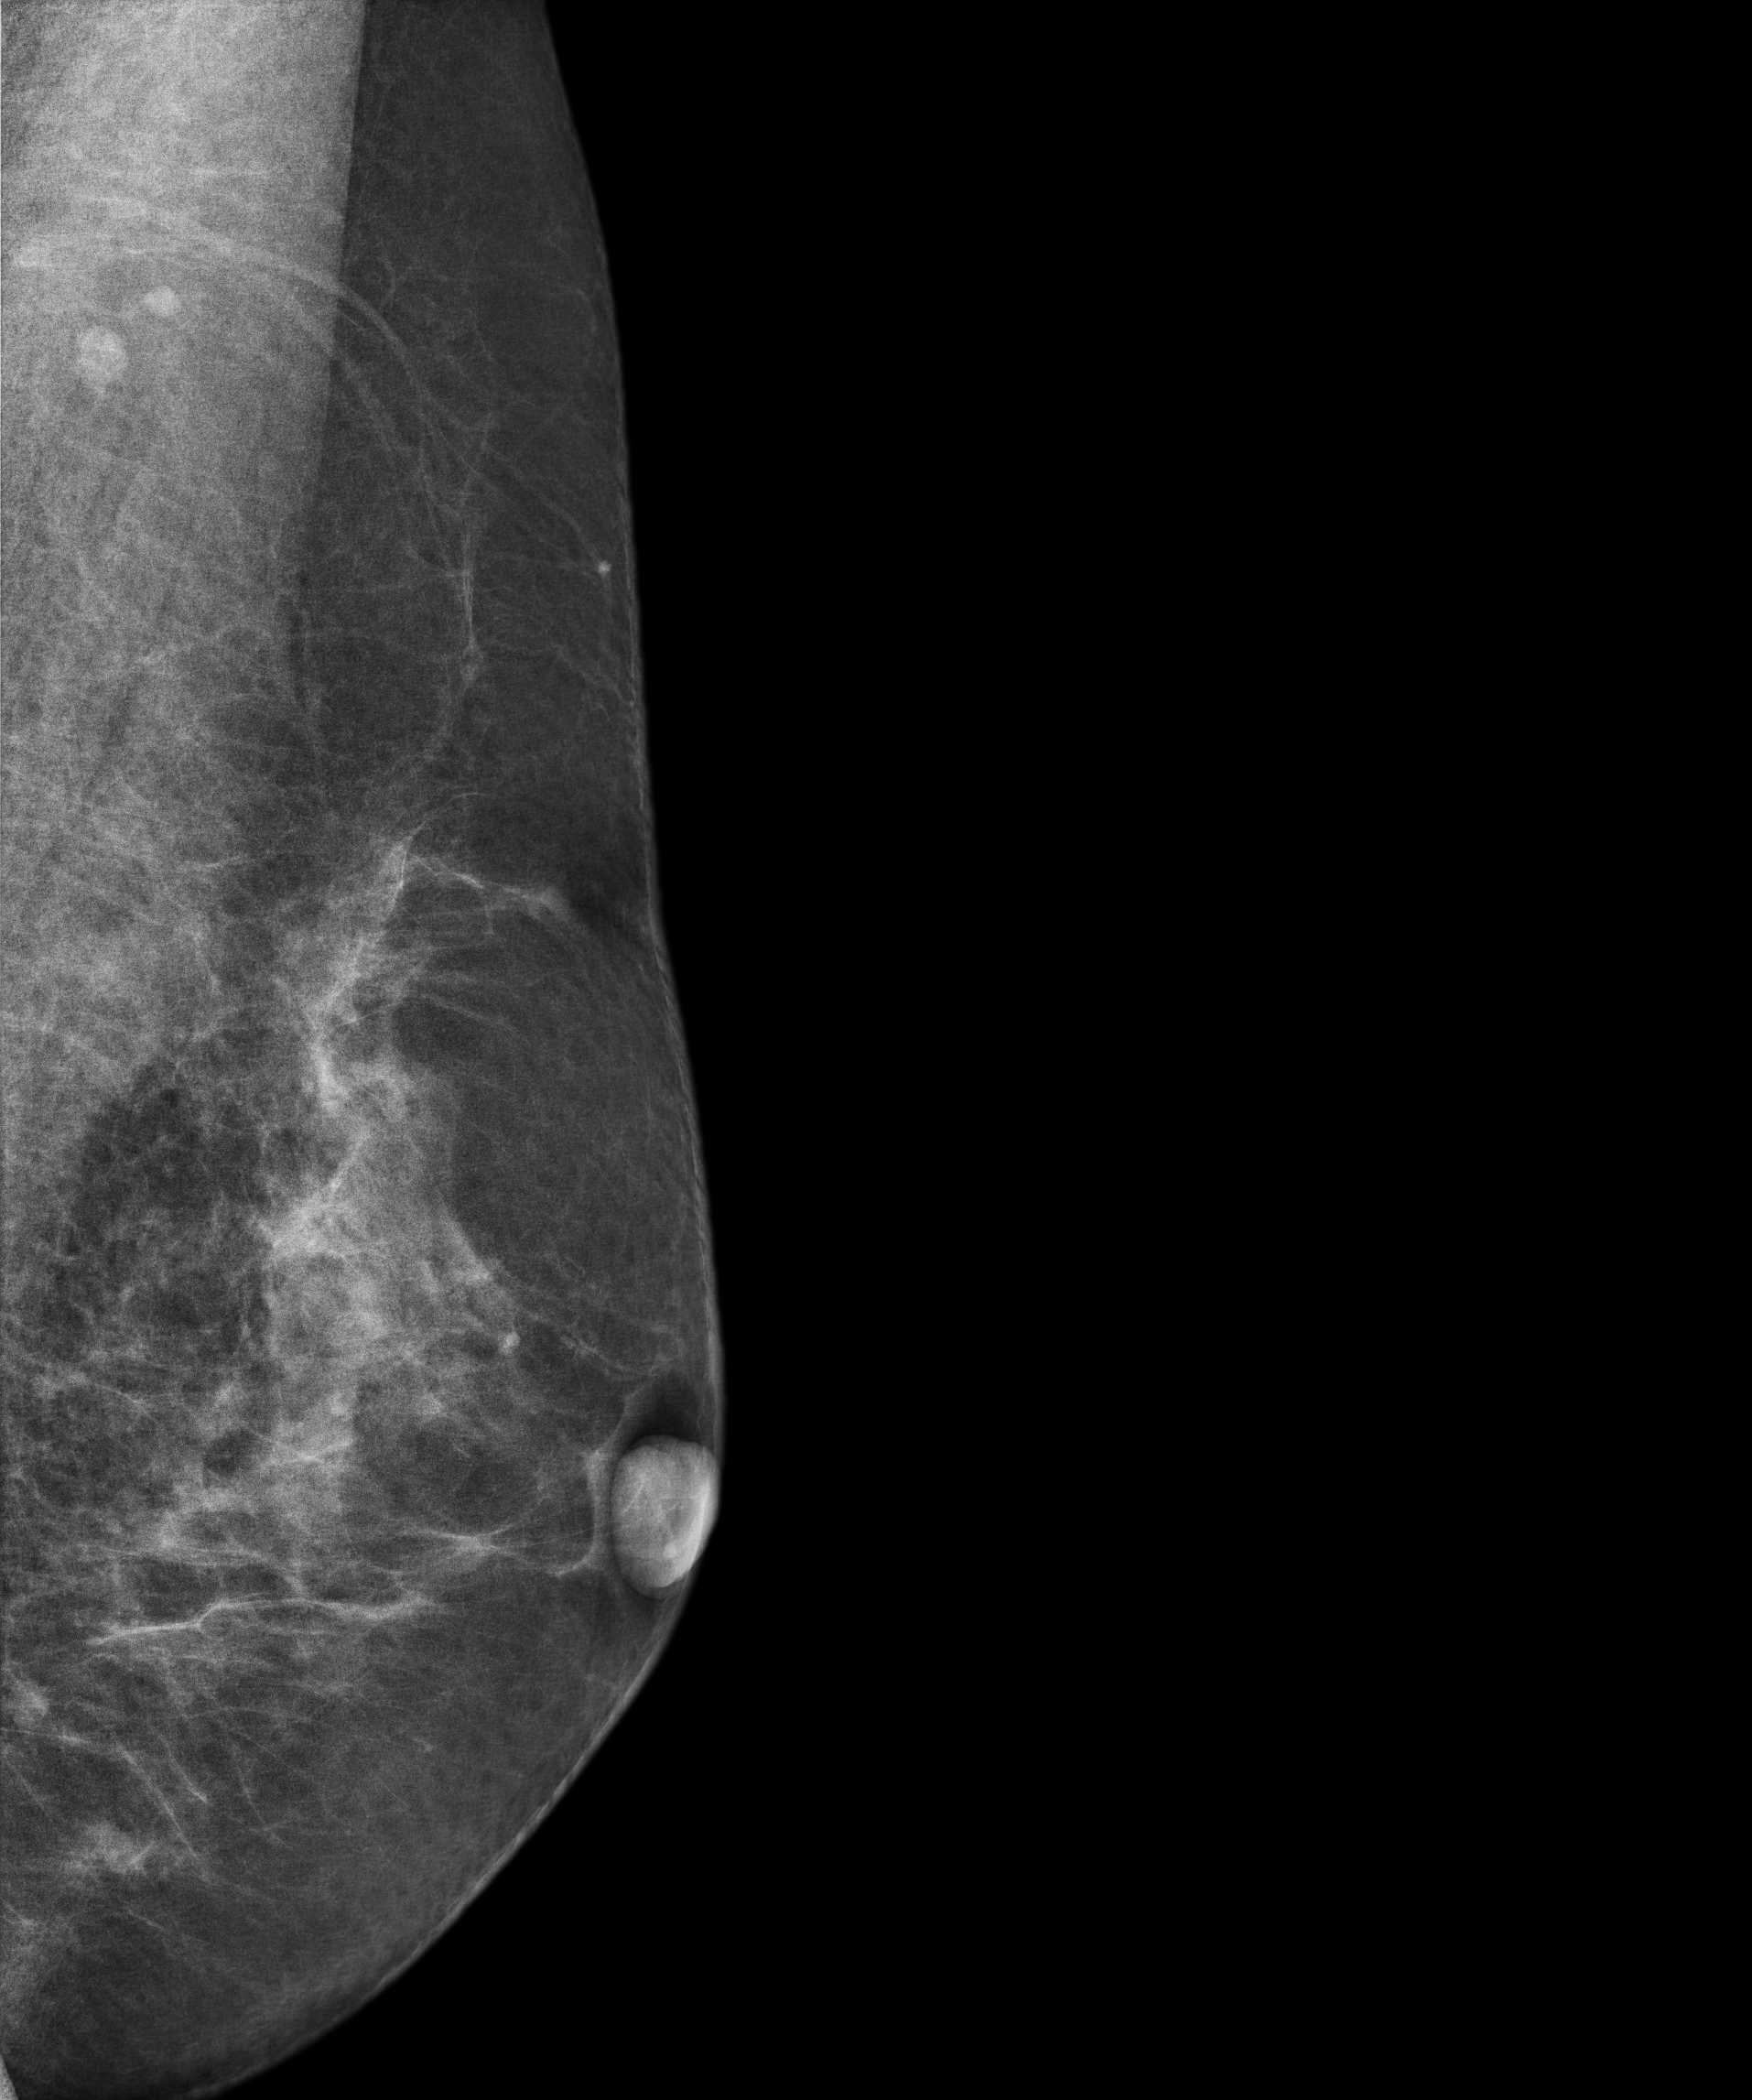
Left-breast mammogram, MLO. 55 y/o patient.
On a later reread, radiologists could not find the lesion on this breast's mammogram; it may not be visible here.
This breast has a mass, biopsy-proven benign.